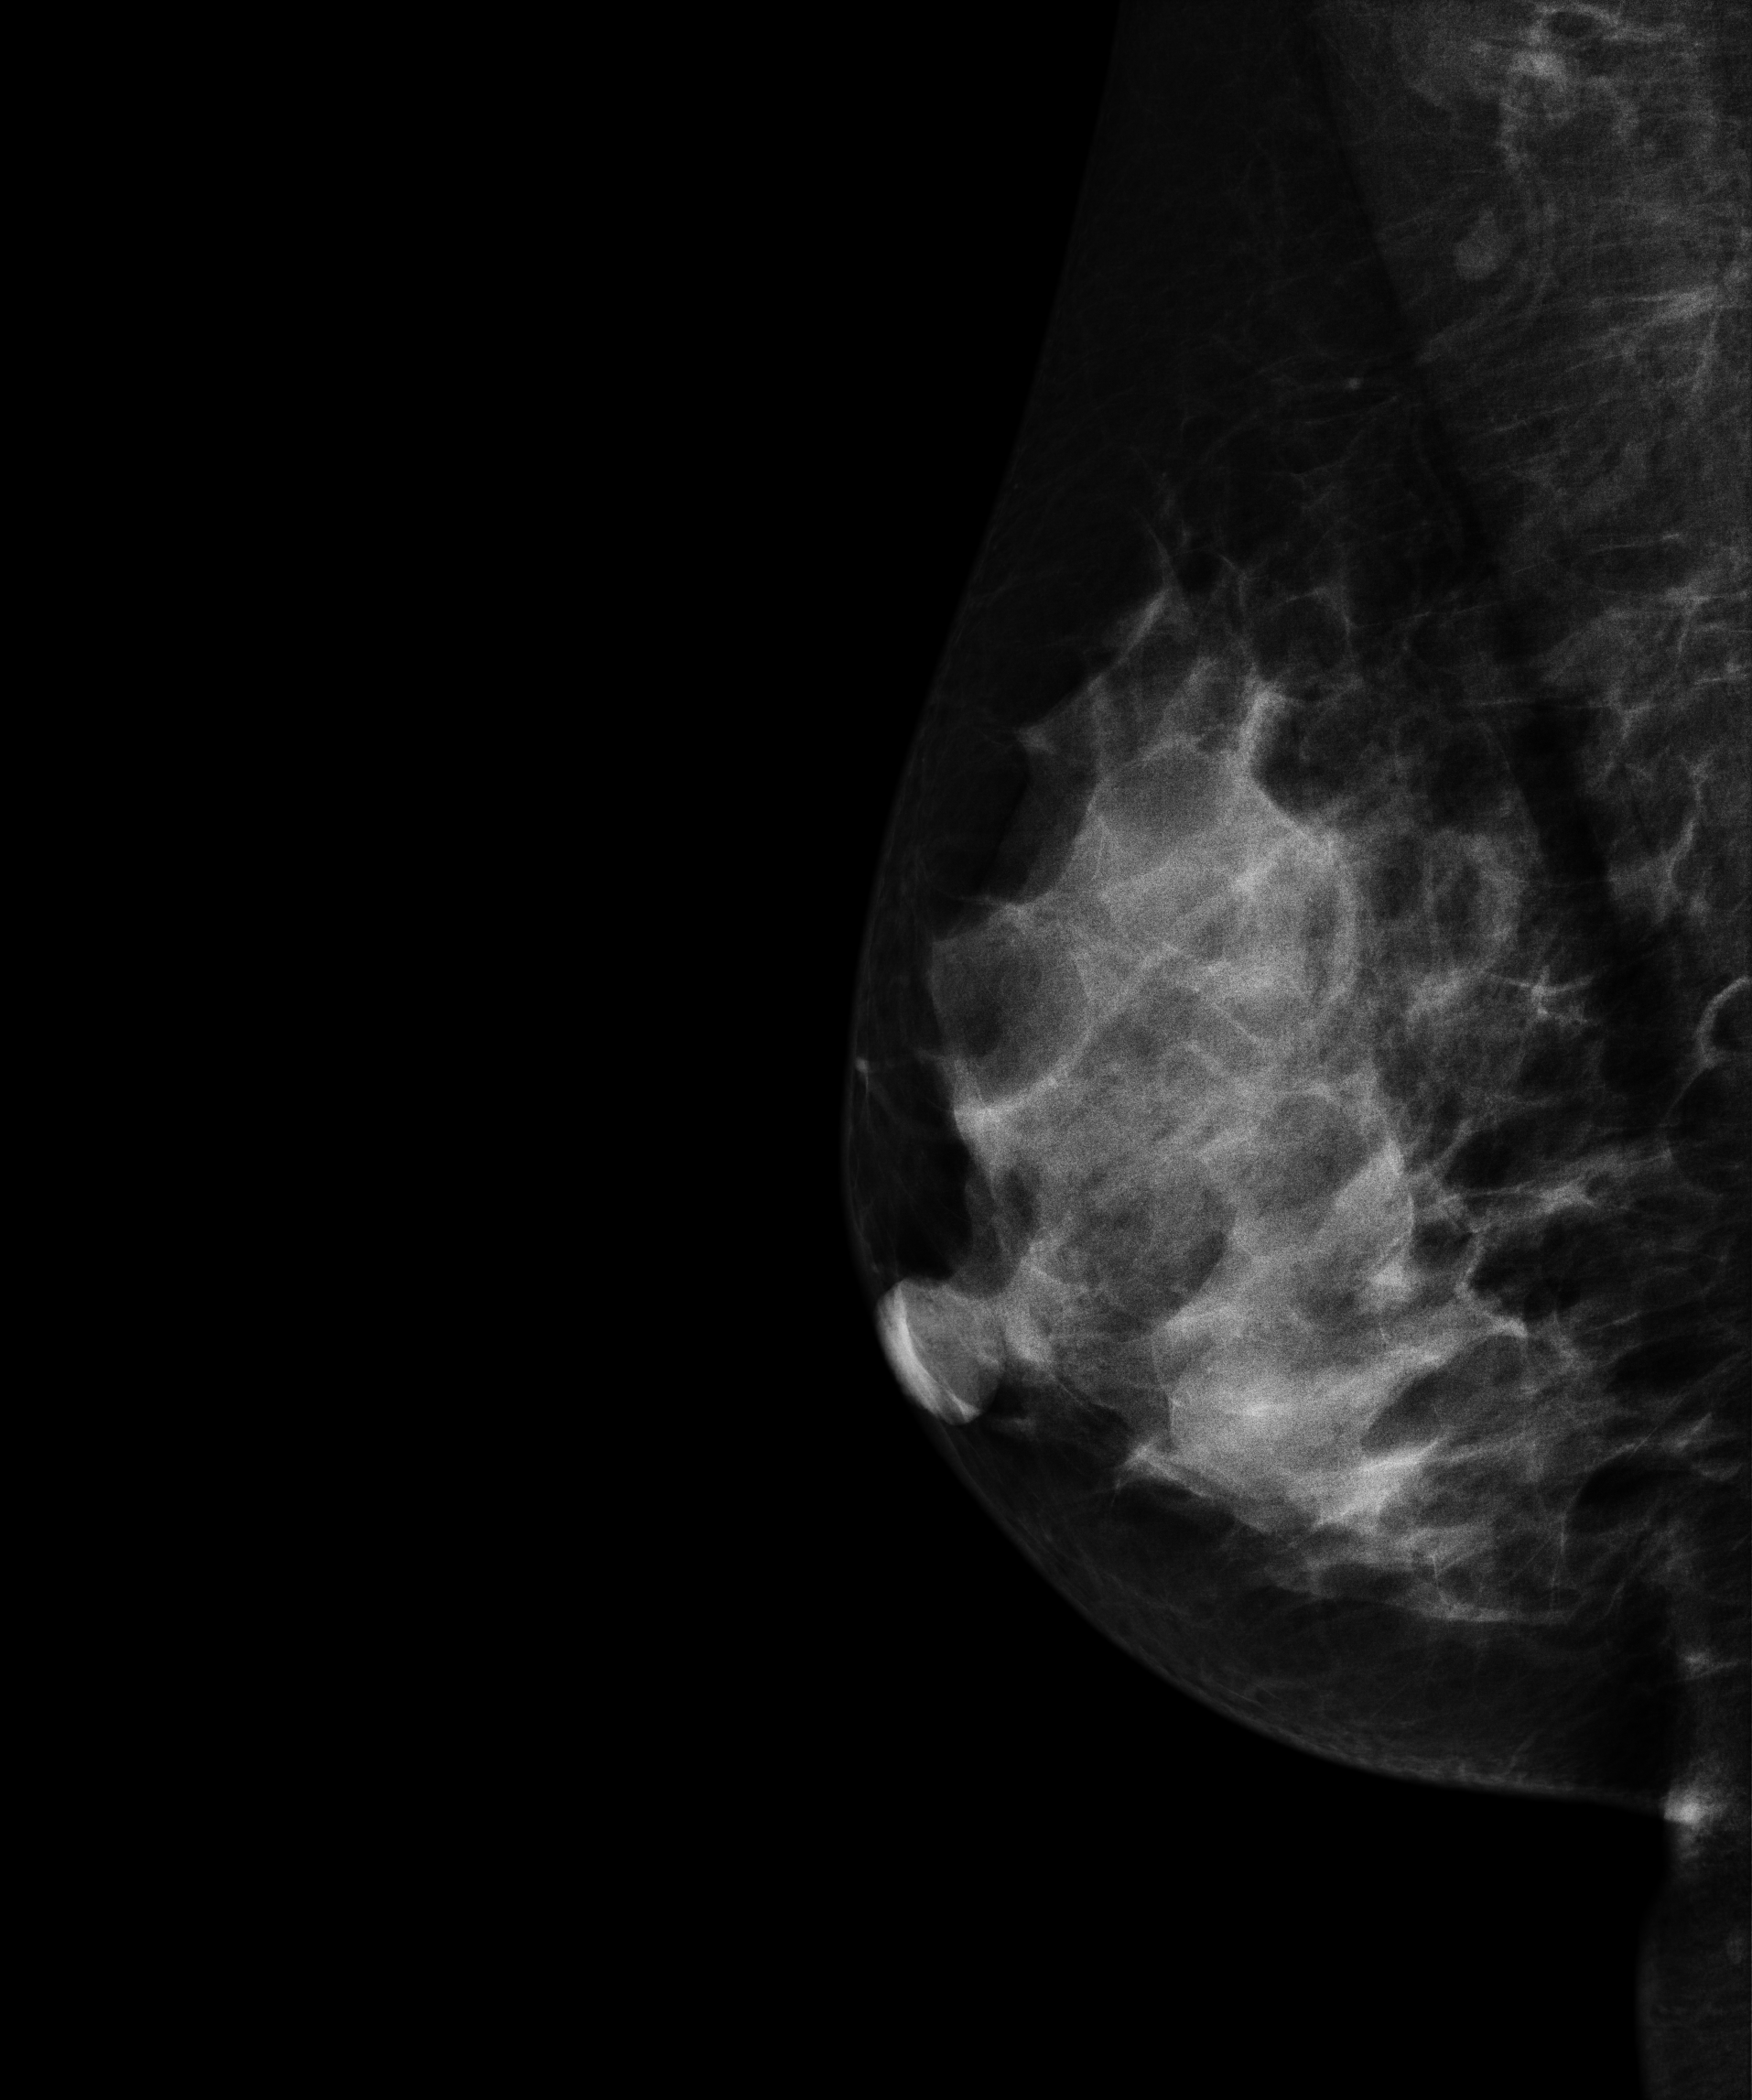
Mammogram — right MLO. Patient age 47.
Contralateral breast — no documented abnormality on this side.